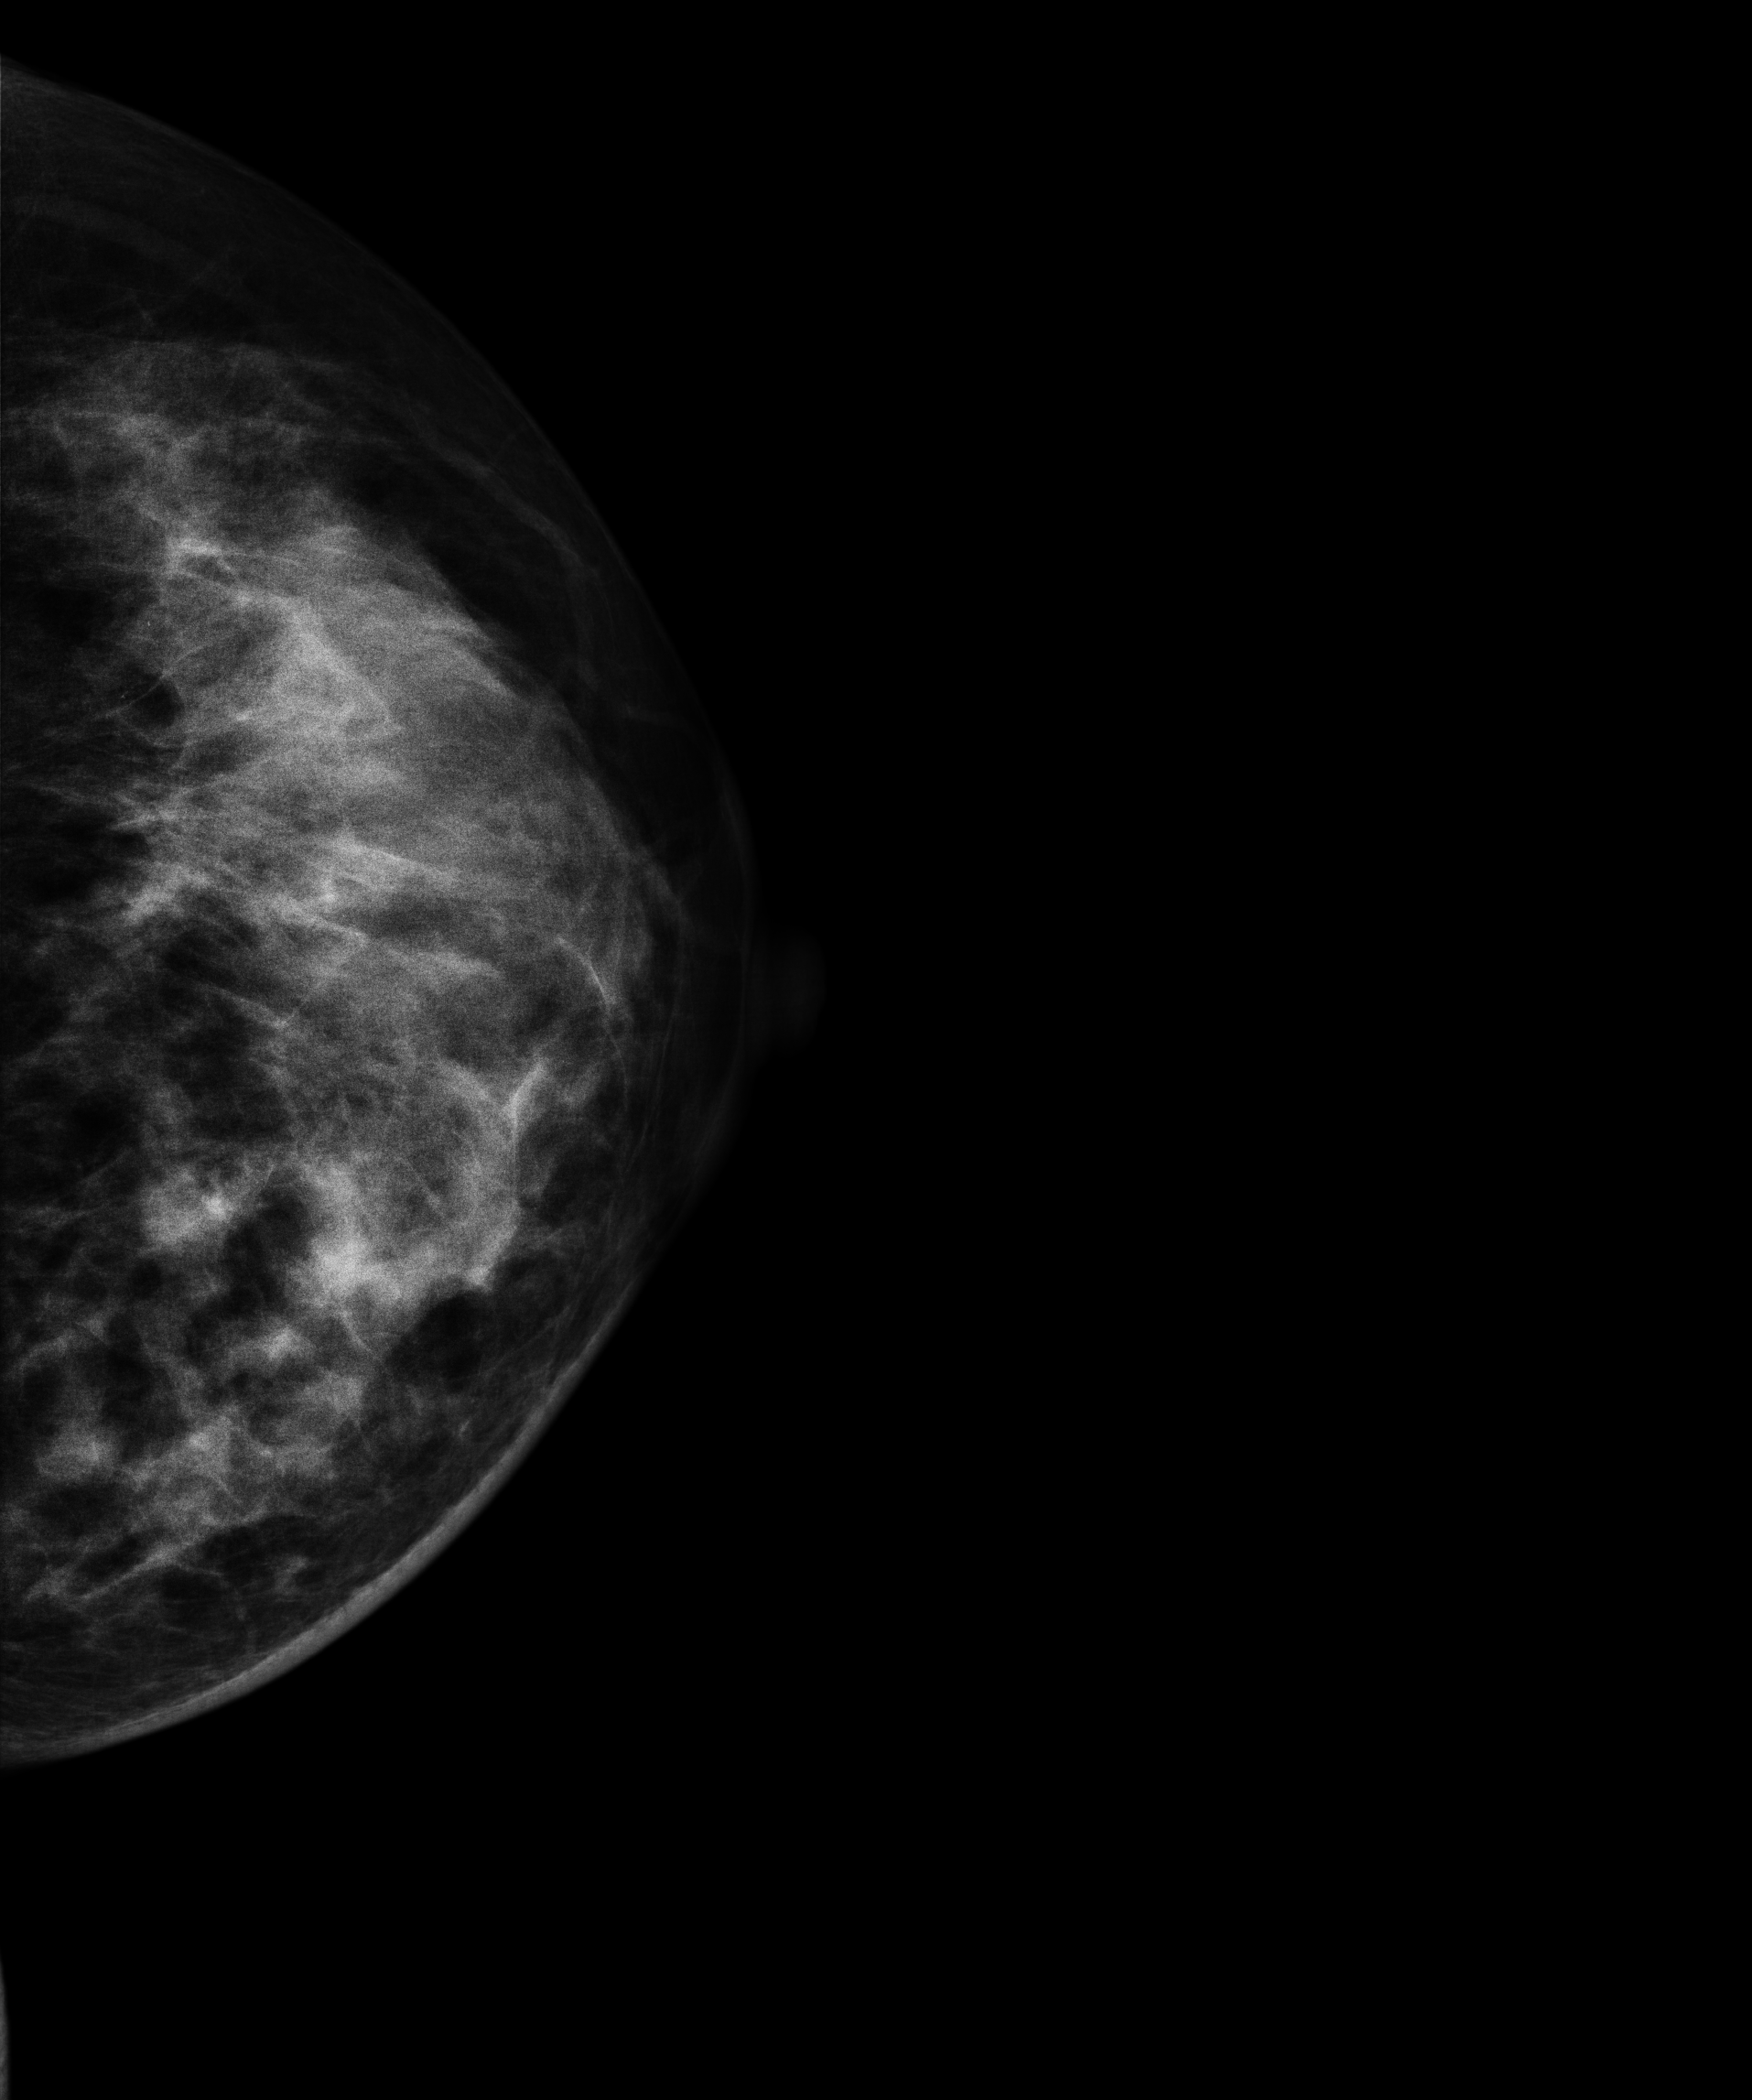
Digital mammography. Left breast, cranio-caudal projection. 33 y/o patient.
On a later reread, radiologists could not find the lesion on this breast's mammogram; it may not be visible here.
This breast has a mass, biopsy-confirmed benign.